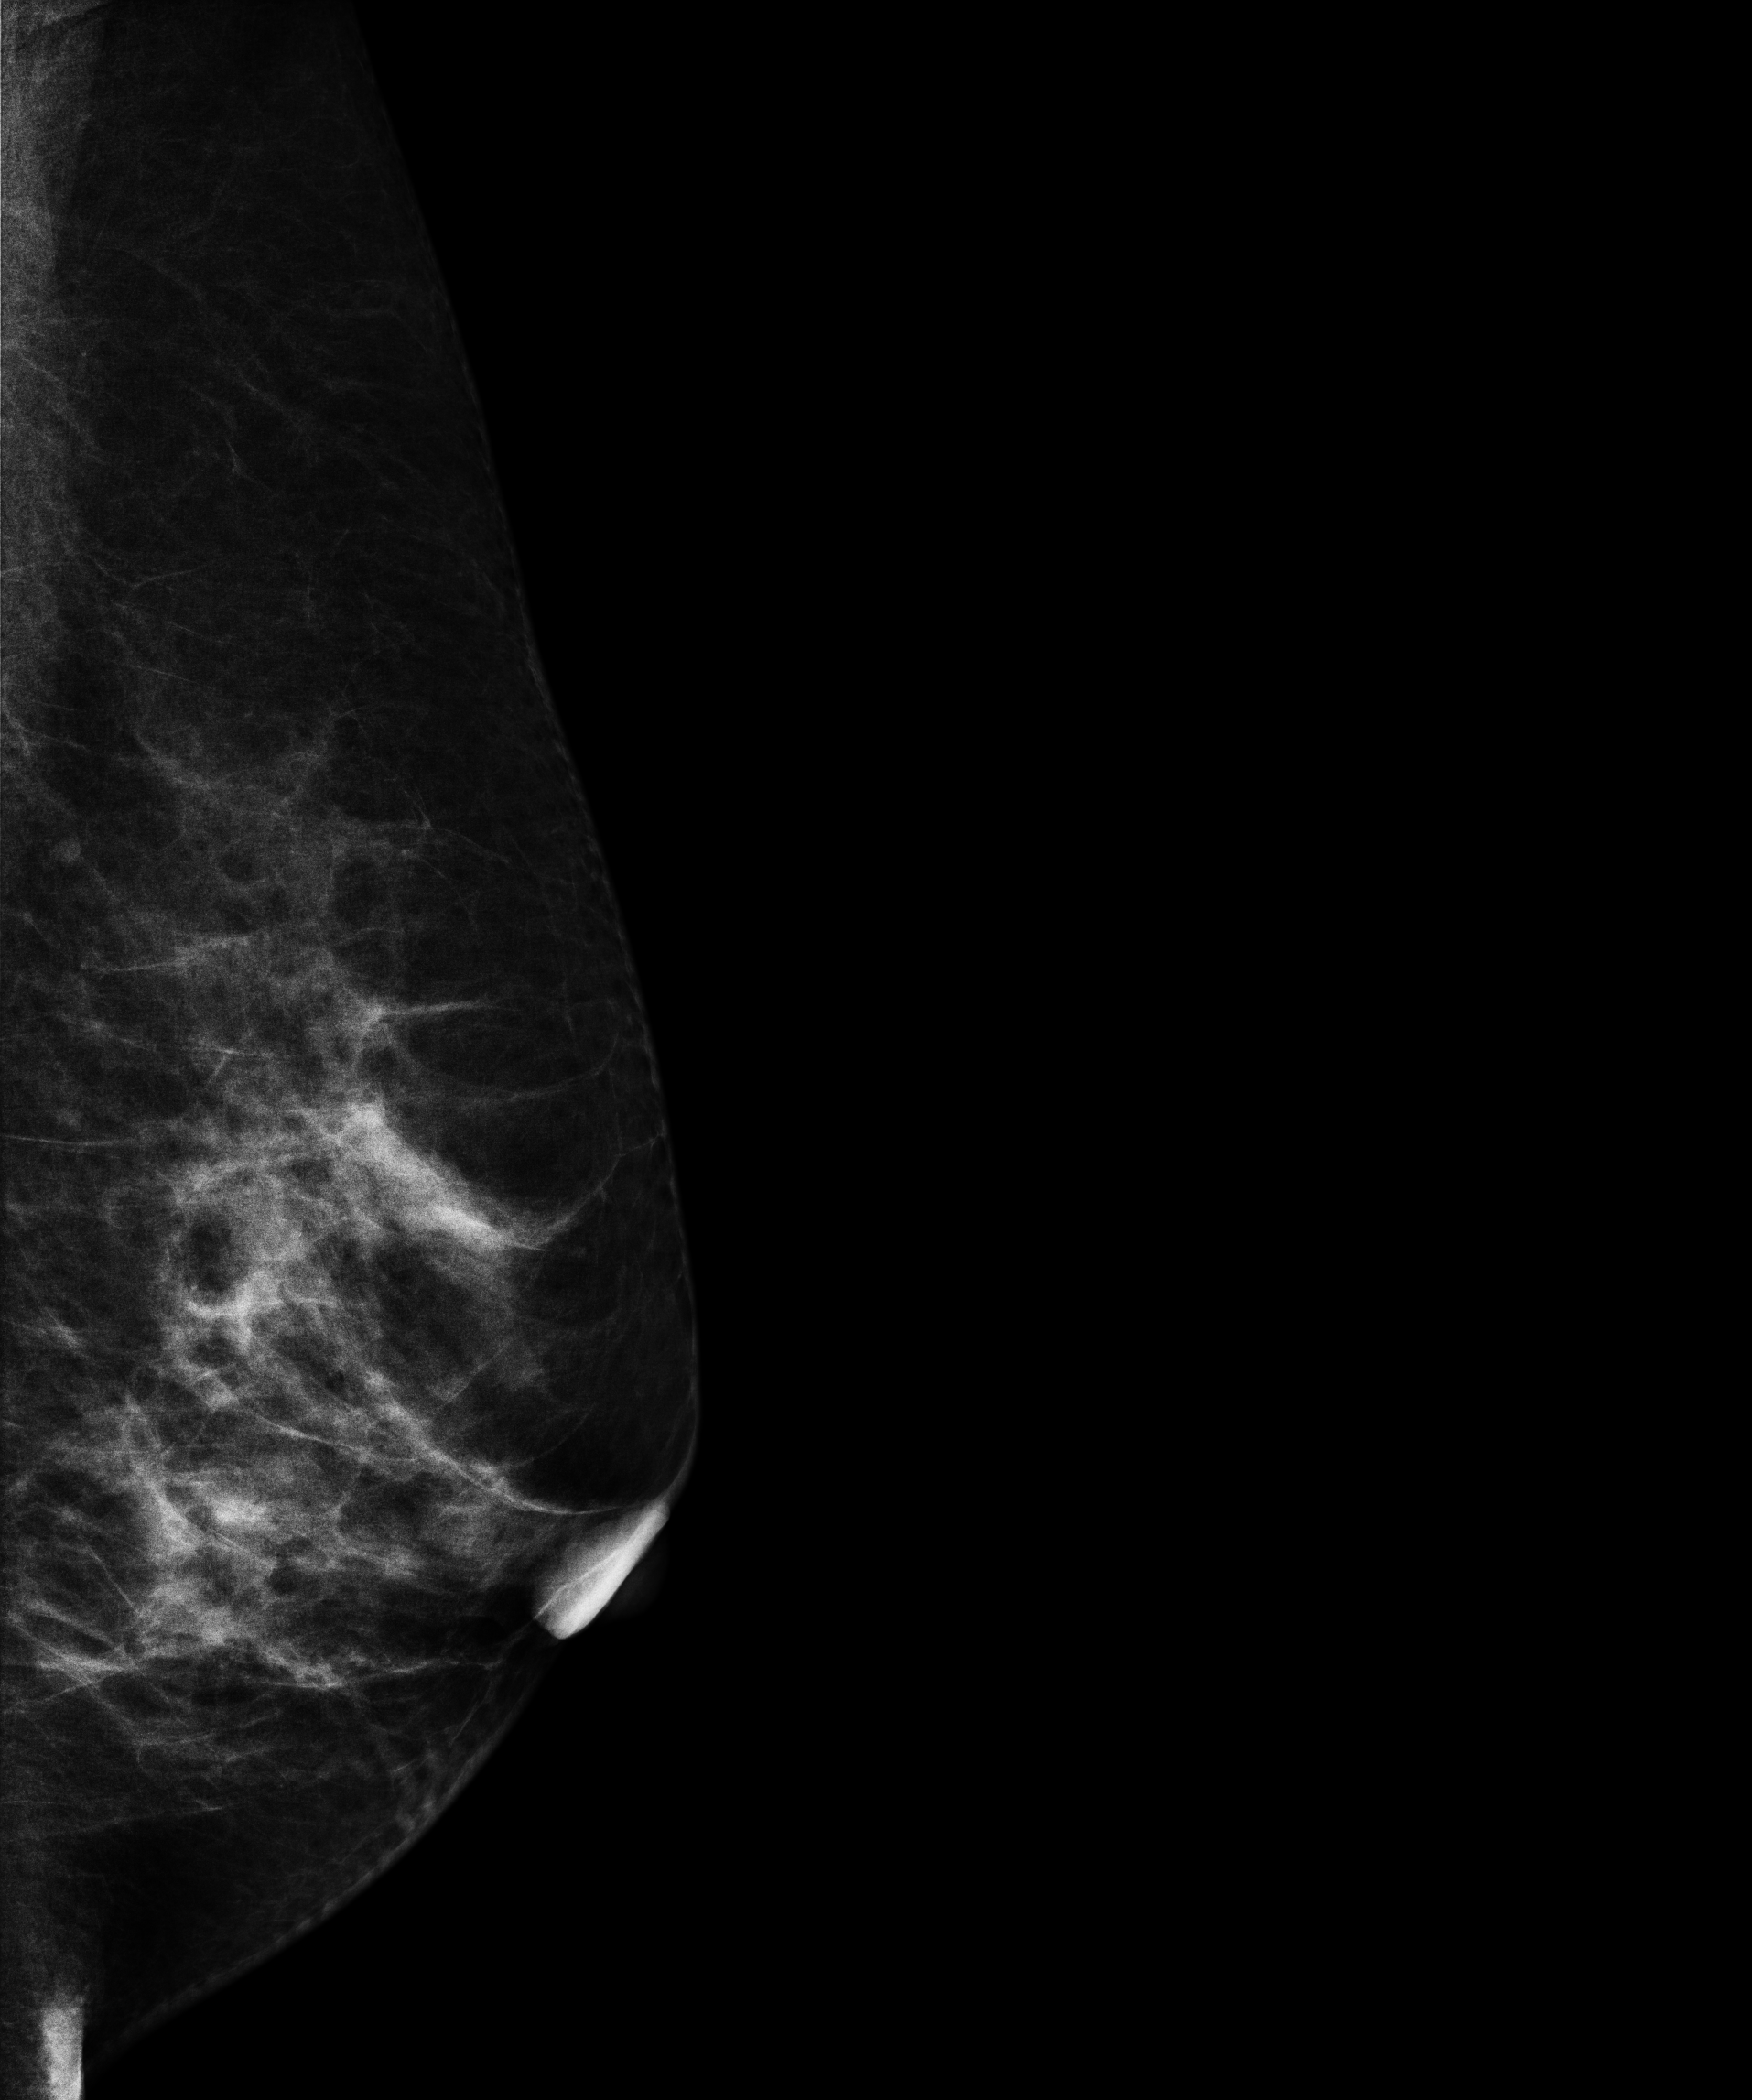
Left-breast mammogram, MLO. 57-year-old patient.
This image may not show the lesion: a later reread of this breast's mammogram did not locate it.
This breast has a mass, pathology-confirmed malignant. Molecular subtype: luminal A.